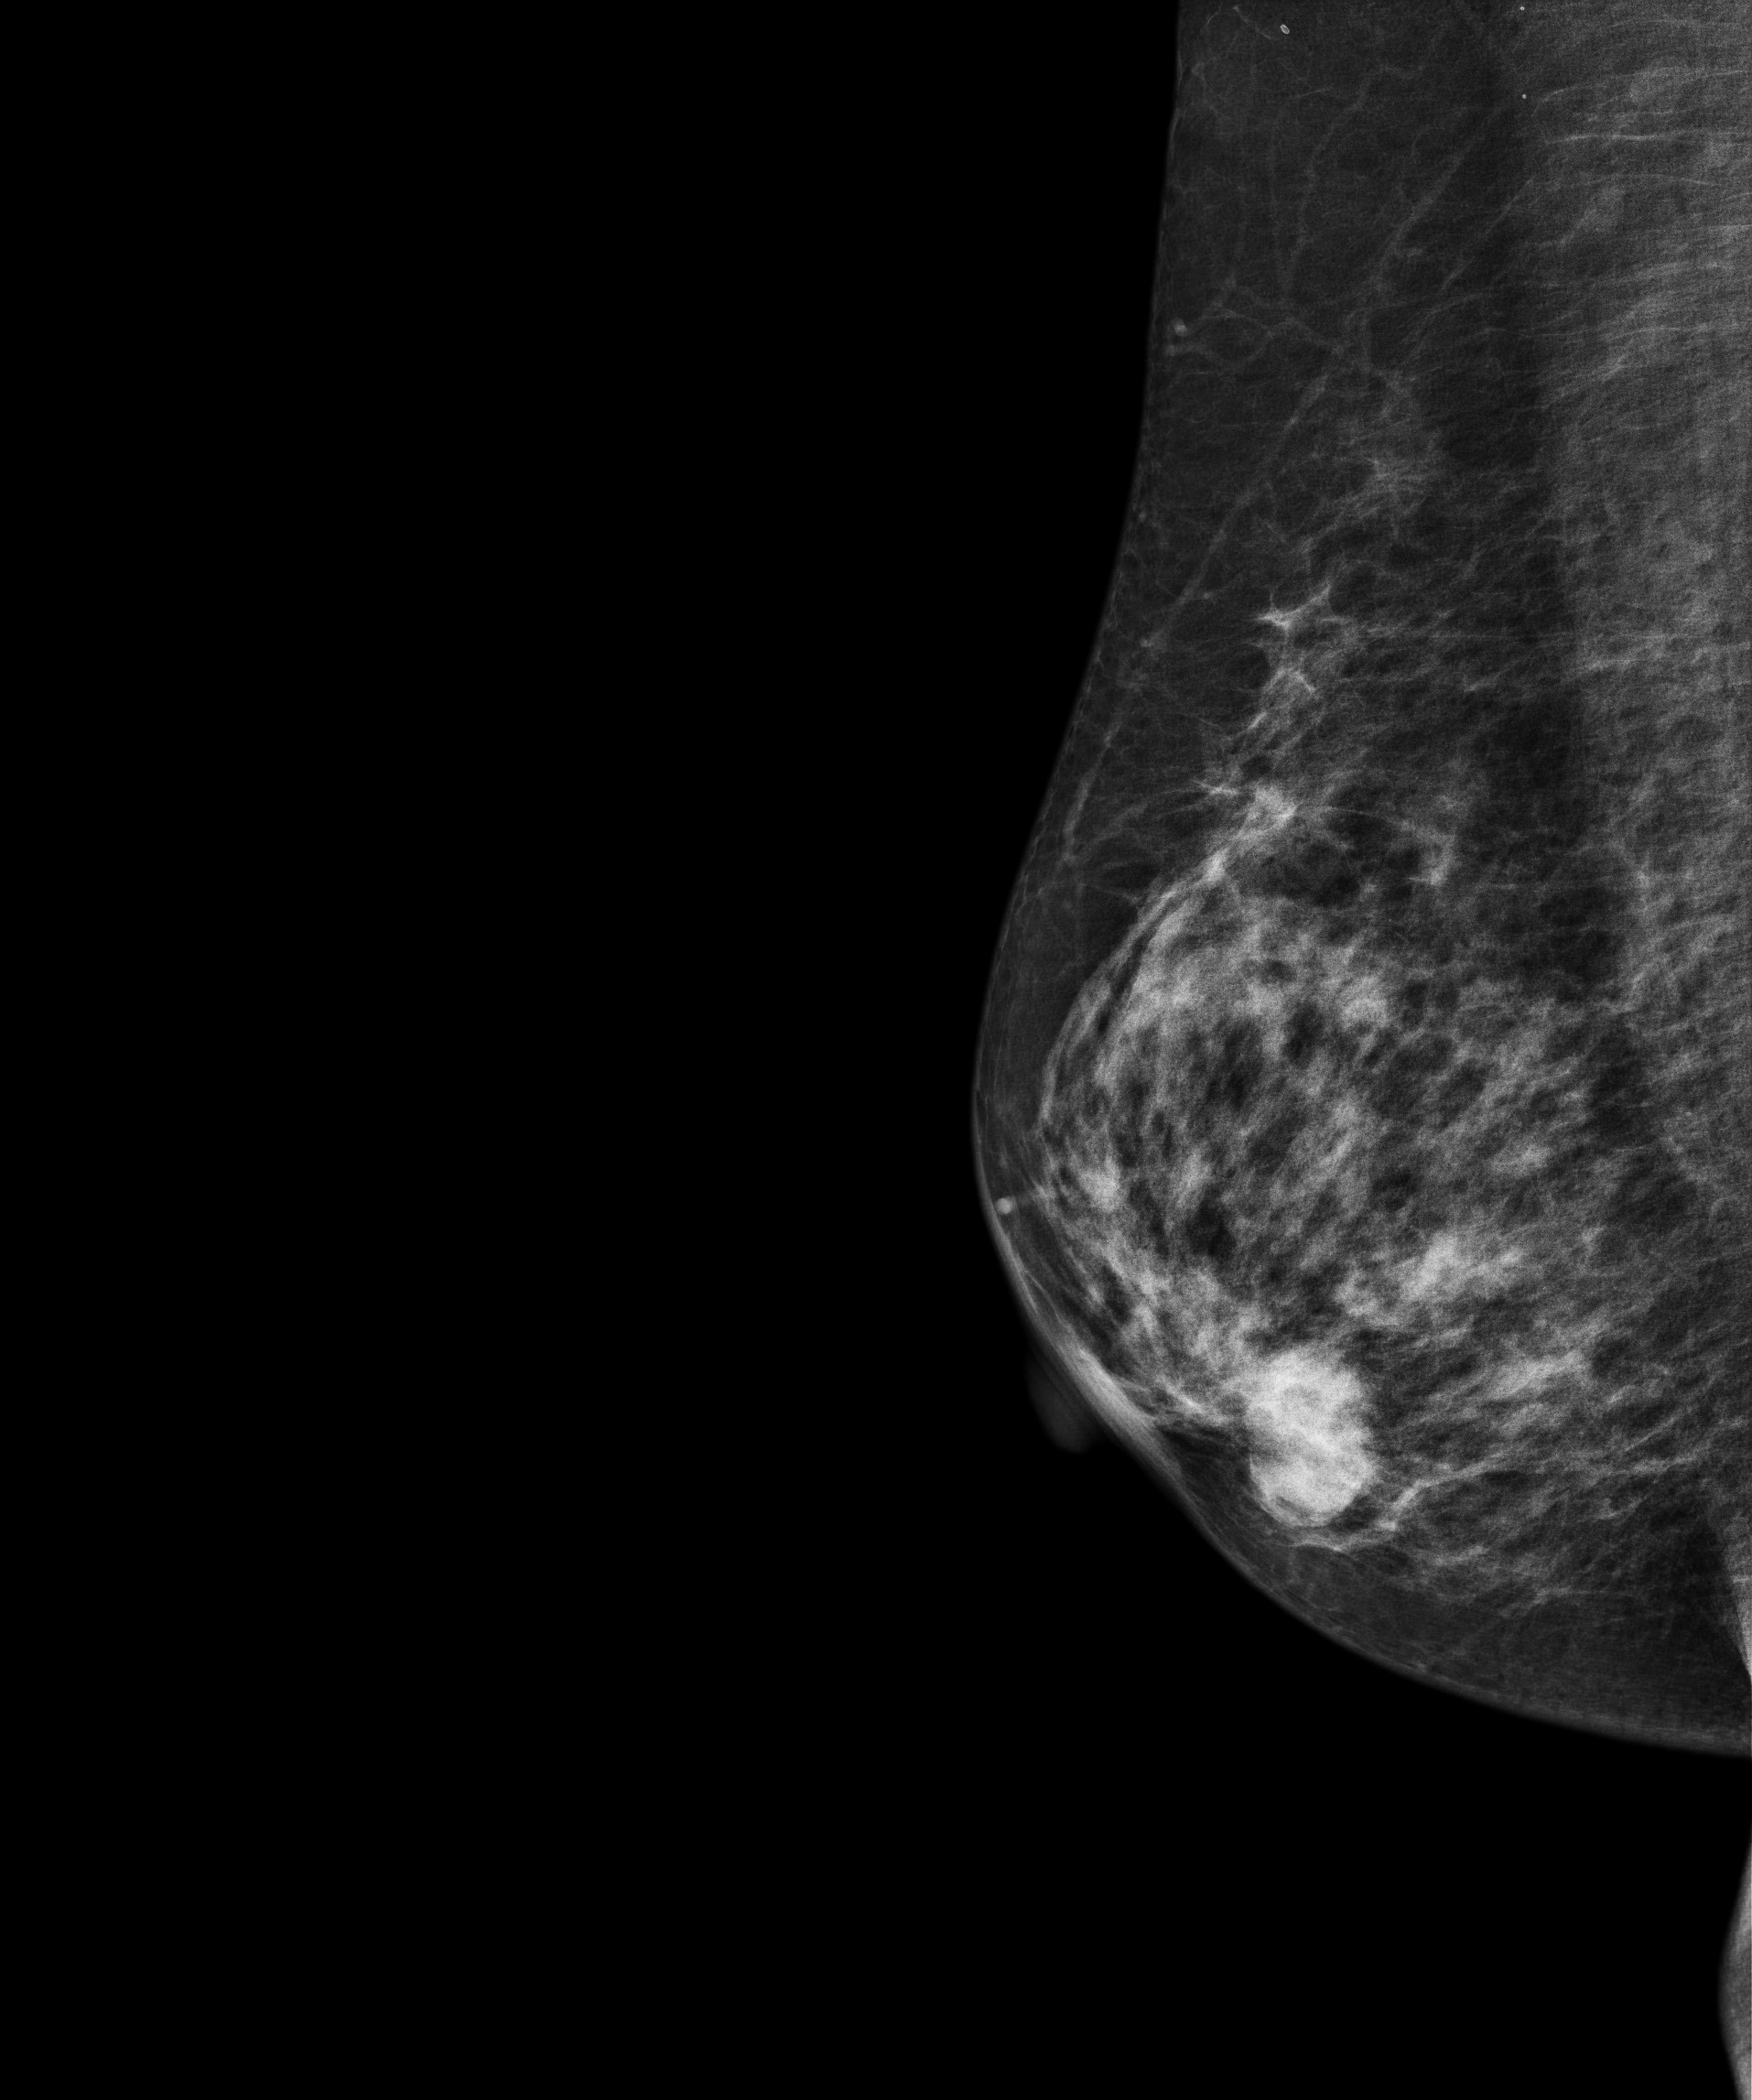
Mammogram, right breast, medio-lateral oblique view. 67-year-old patient.
This breast has a mass, biopsy-confirmed benign.